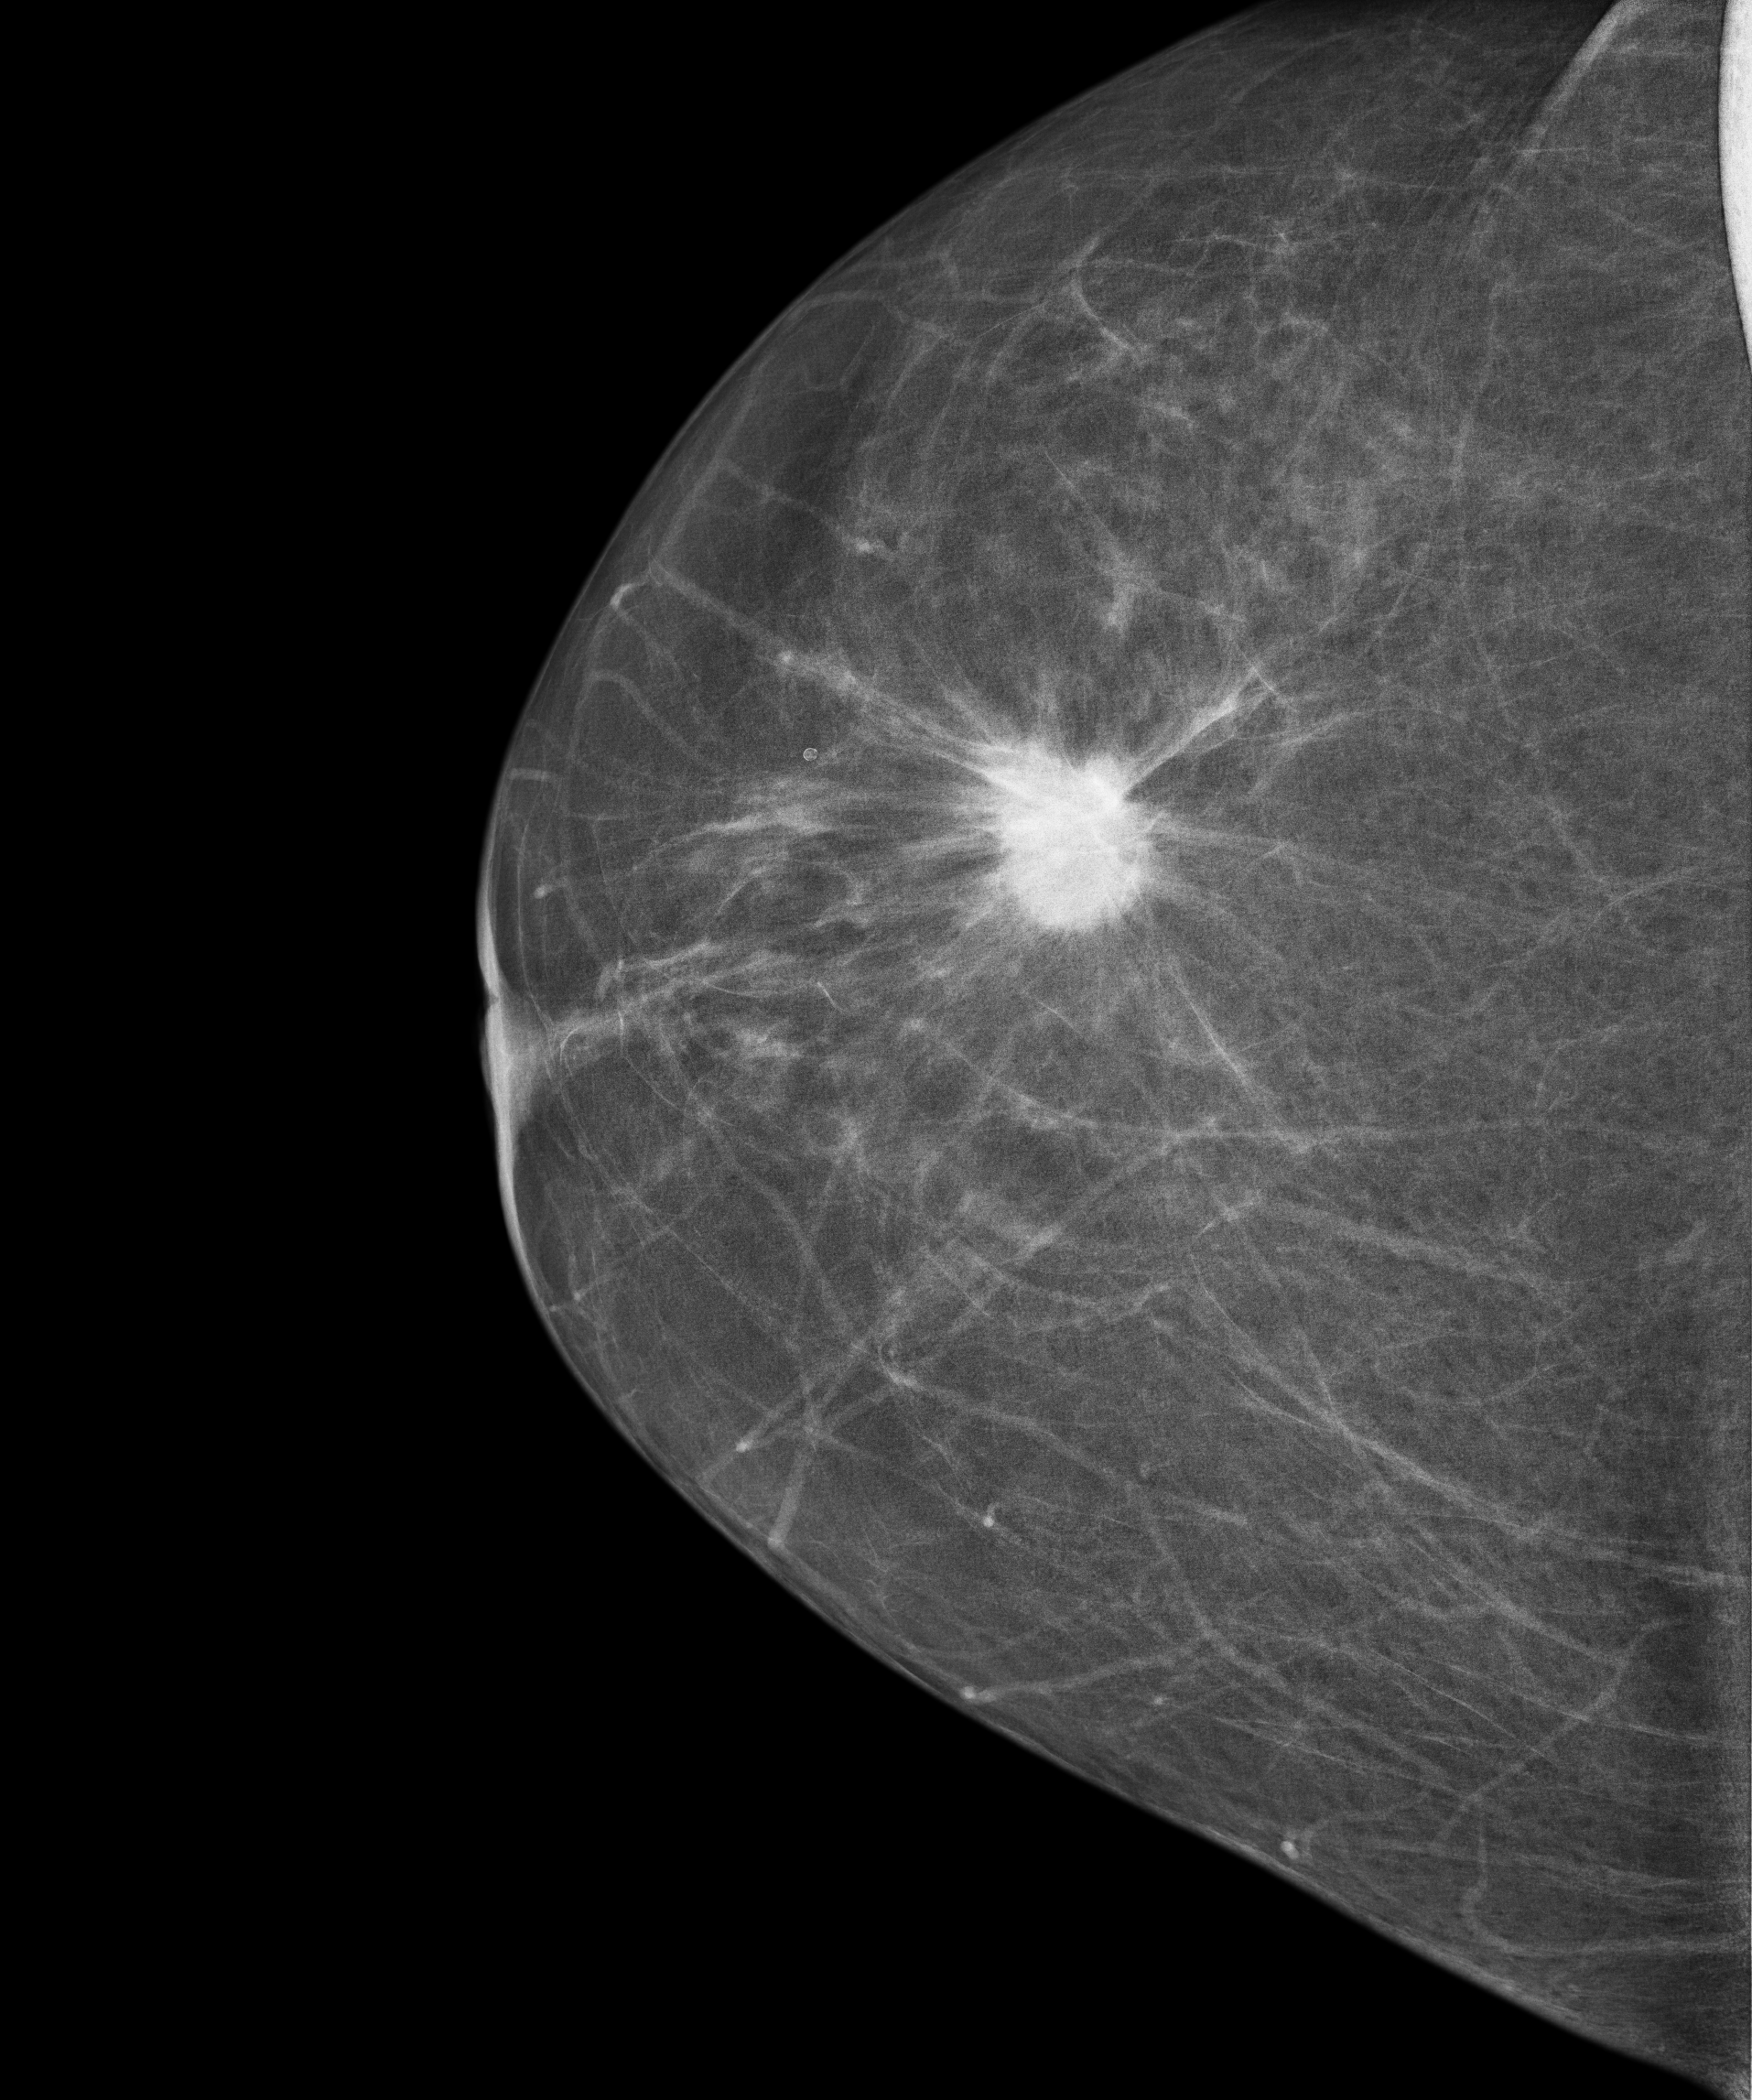
CC mammogram of the right breast. 66 y/o patient.
This breast has a mass, histologically confirmed malignant.